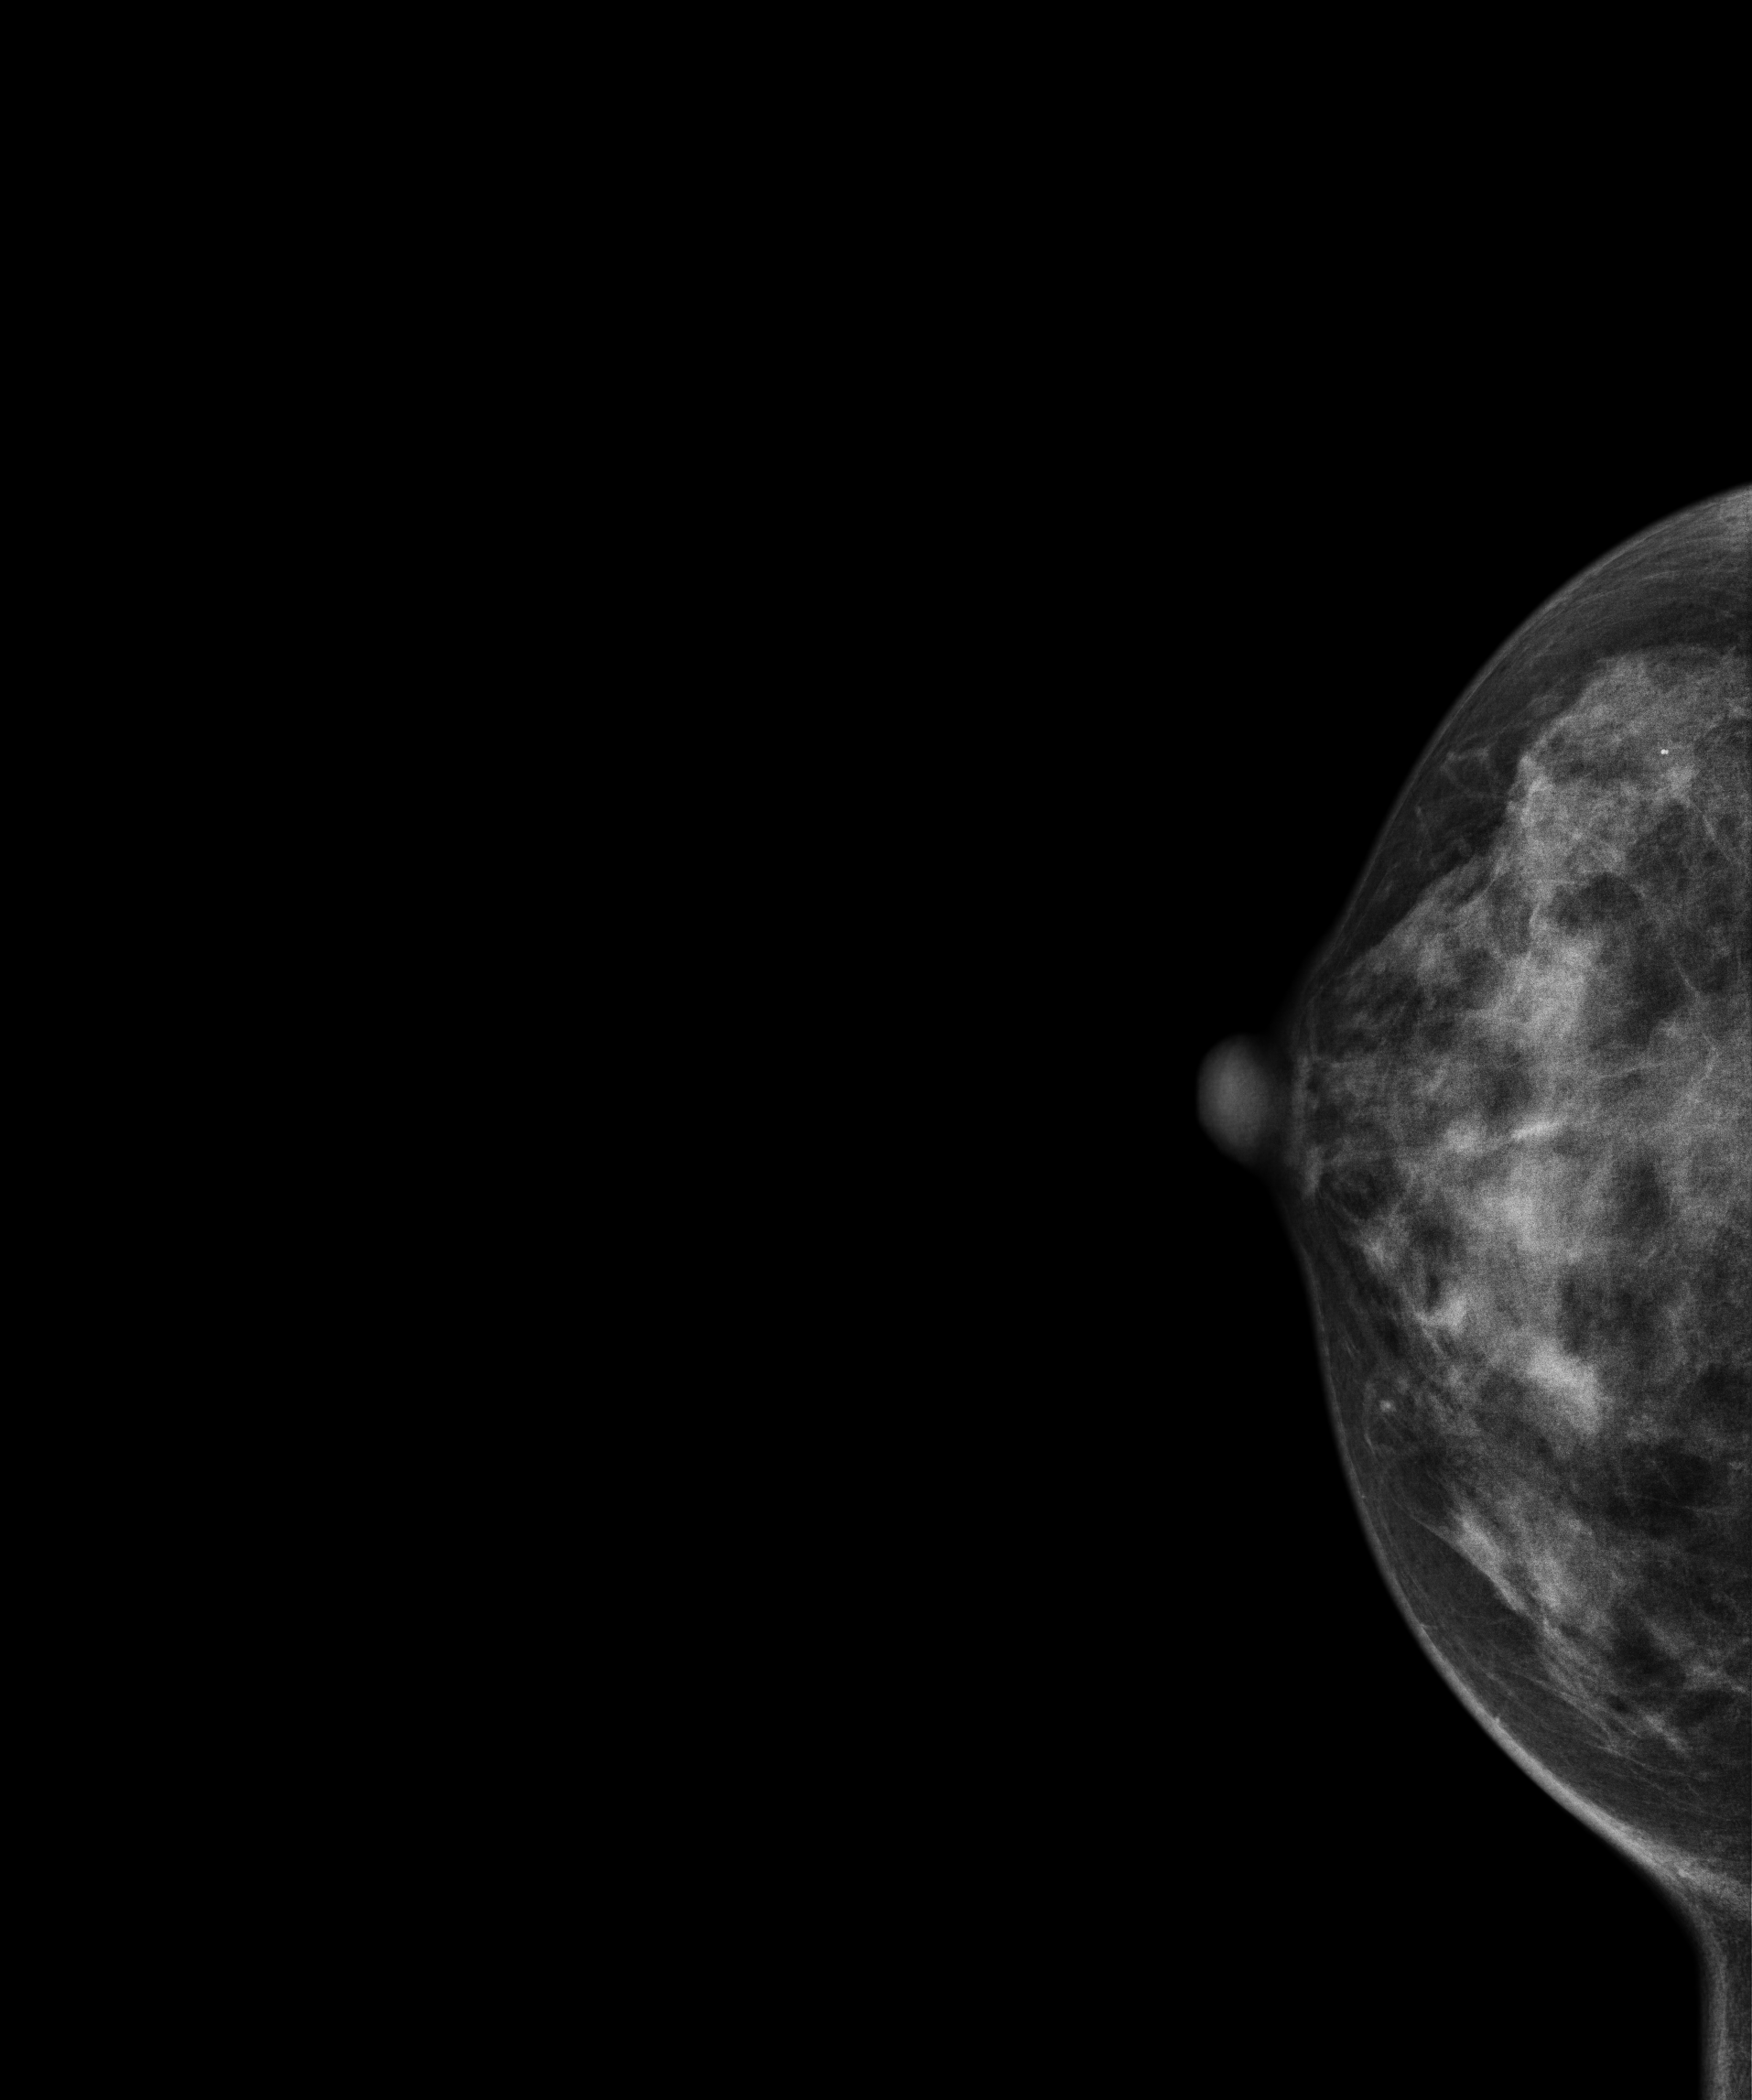
Mammogram, right breast, CC view. 41-year-old patient.
This breast has a mass, biopsy-confirmed malignant.